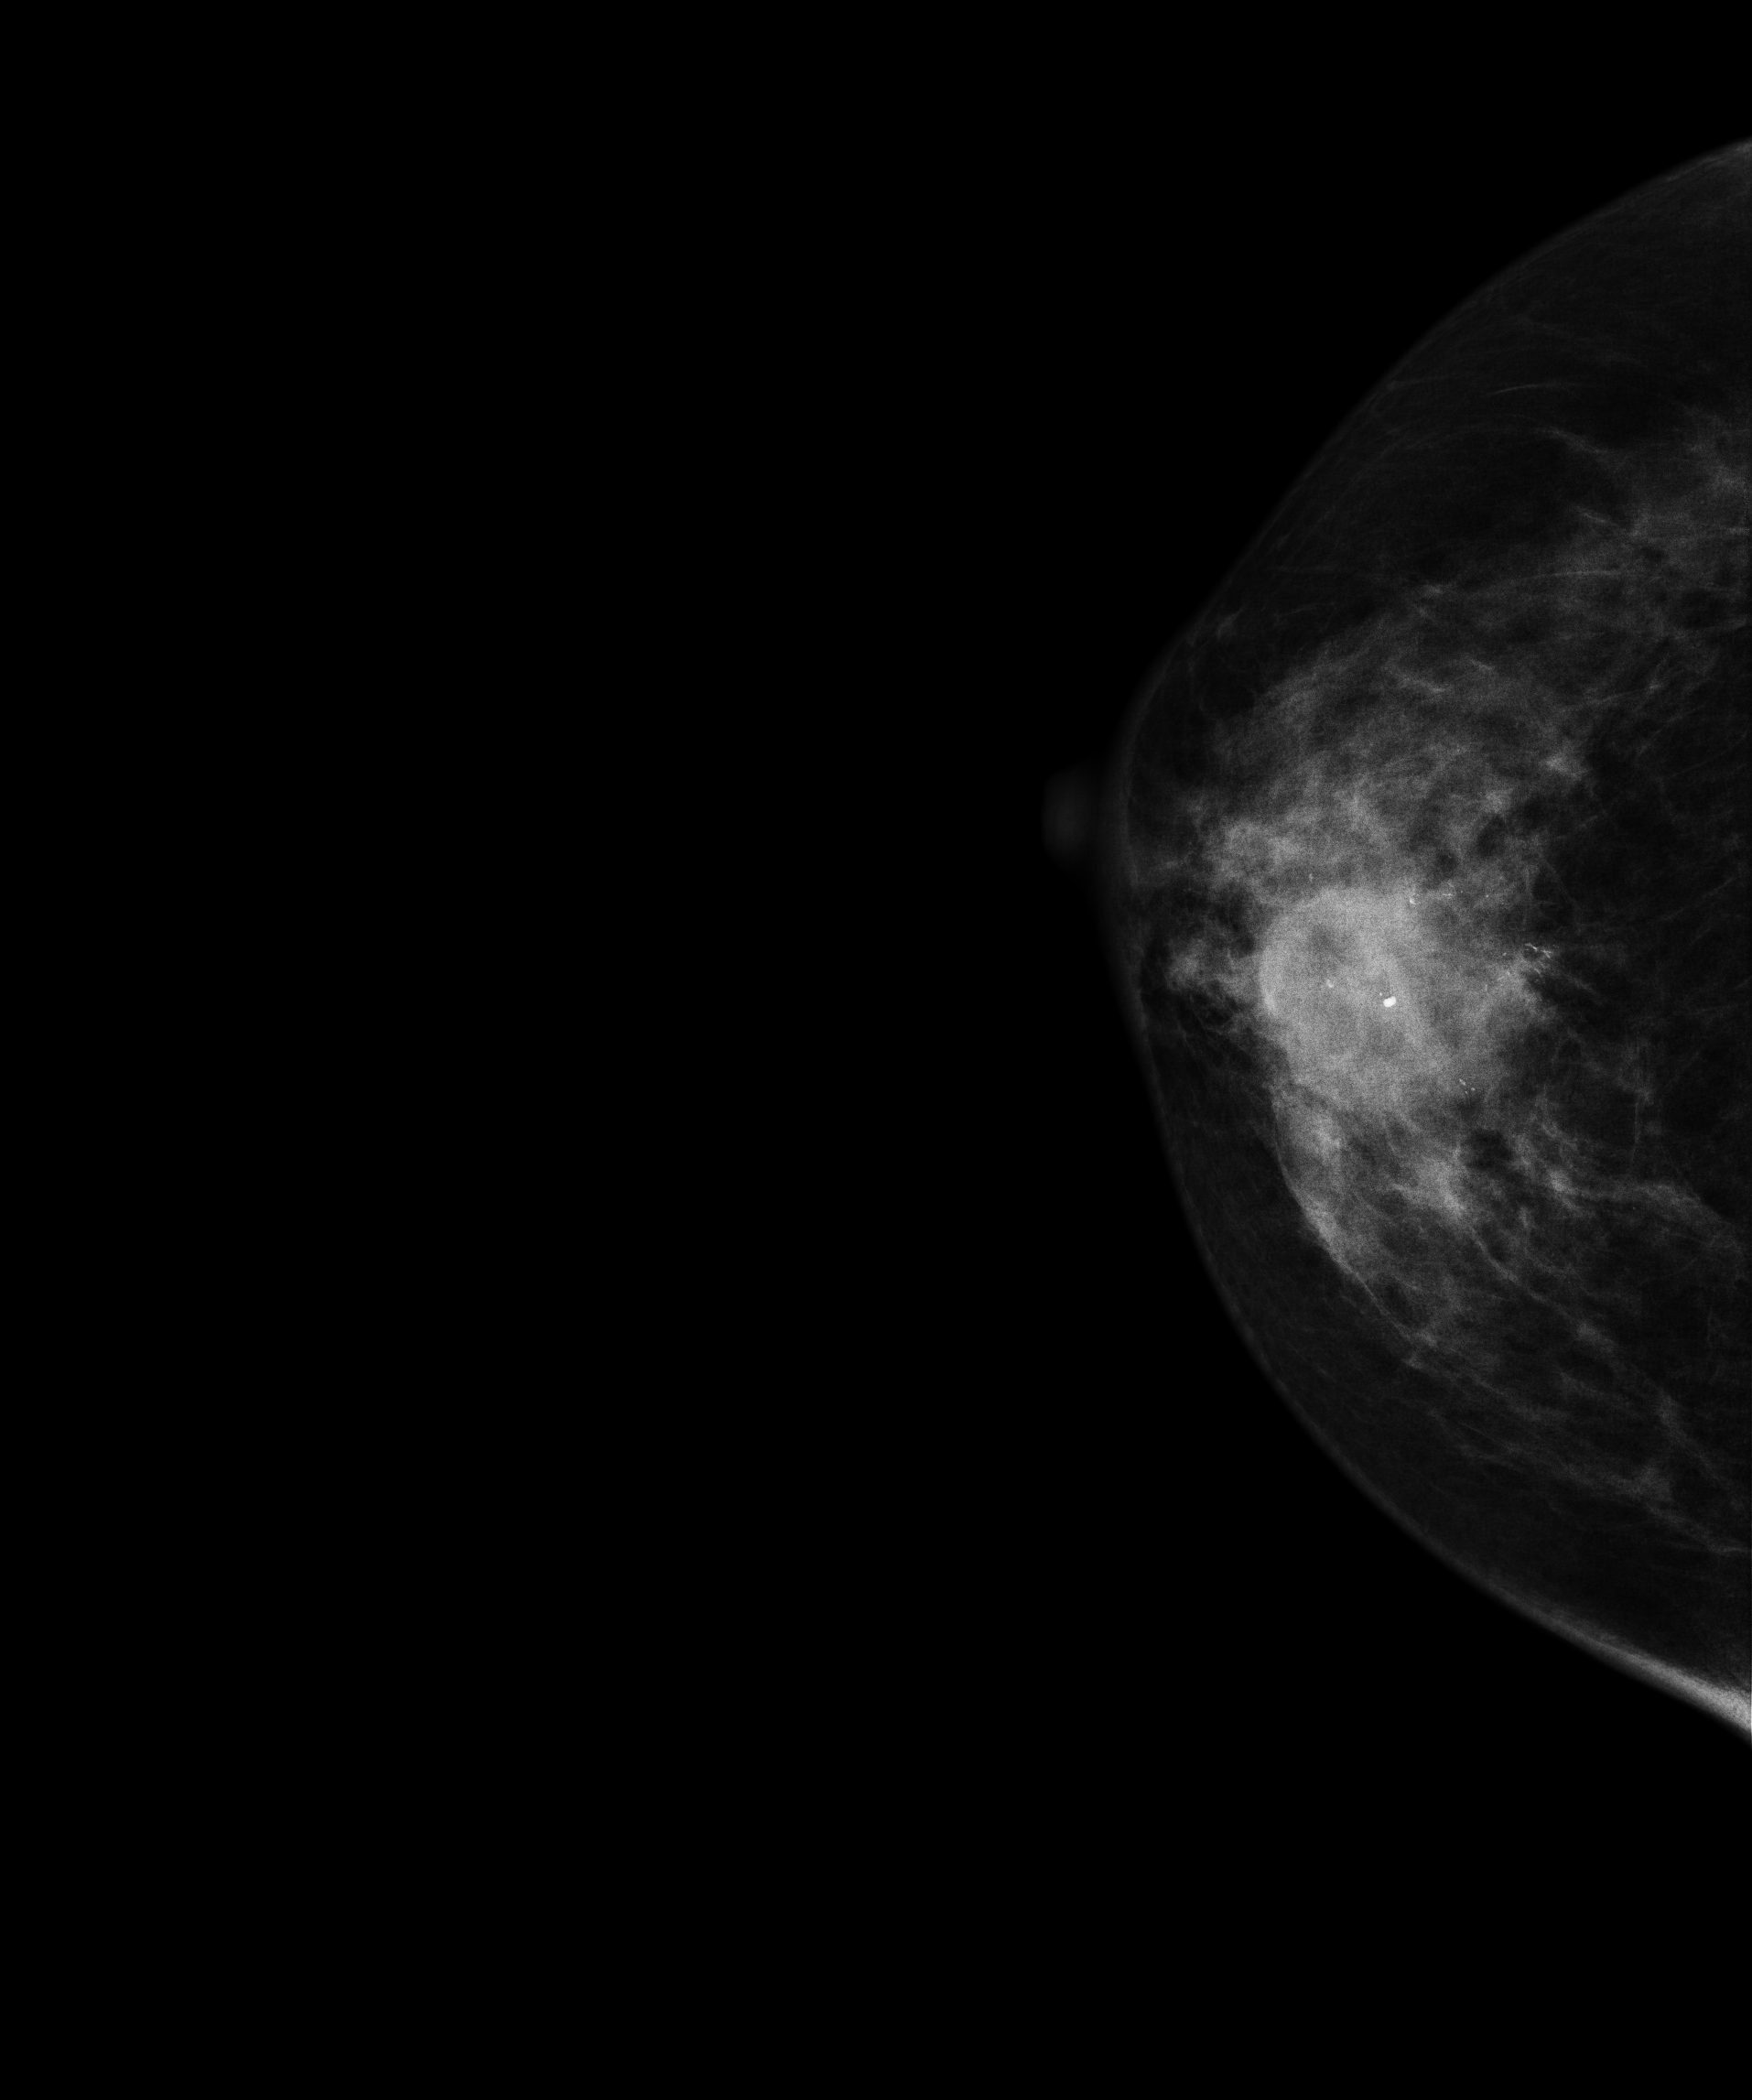
Mammogram — right cranio-caudal. 58-year-old patient.
This breast has a mass and calcifications, biopsy-confirmed malignant. Molecular subtype: HER2-enriched.